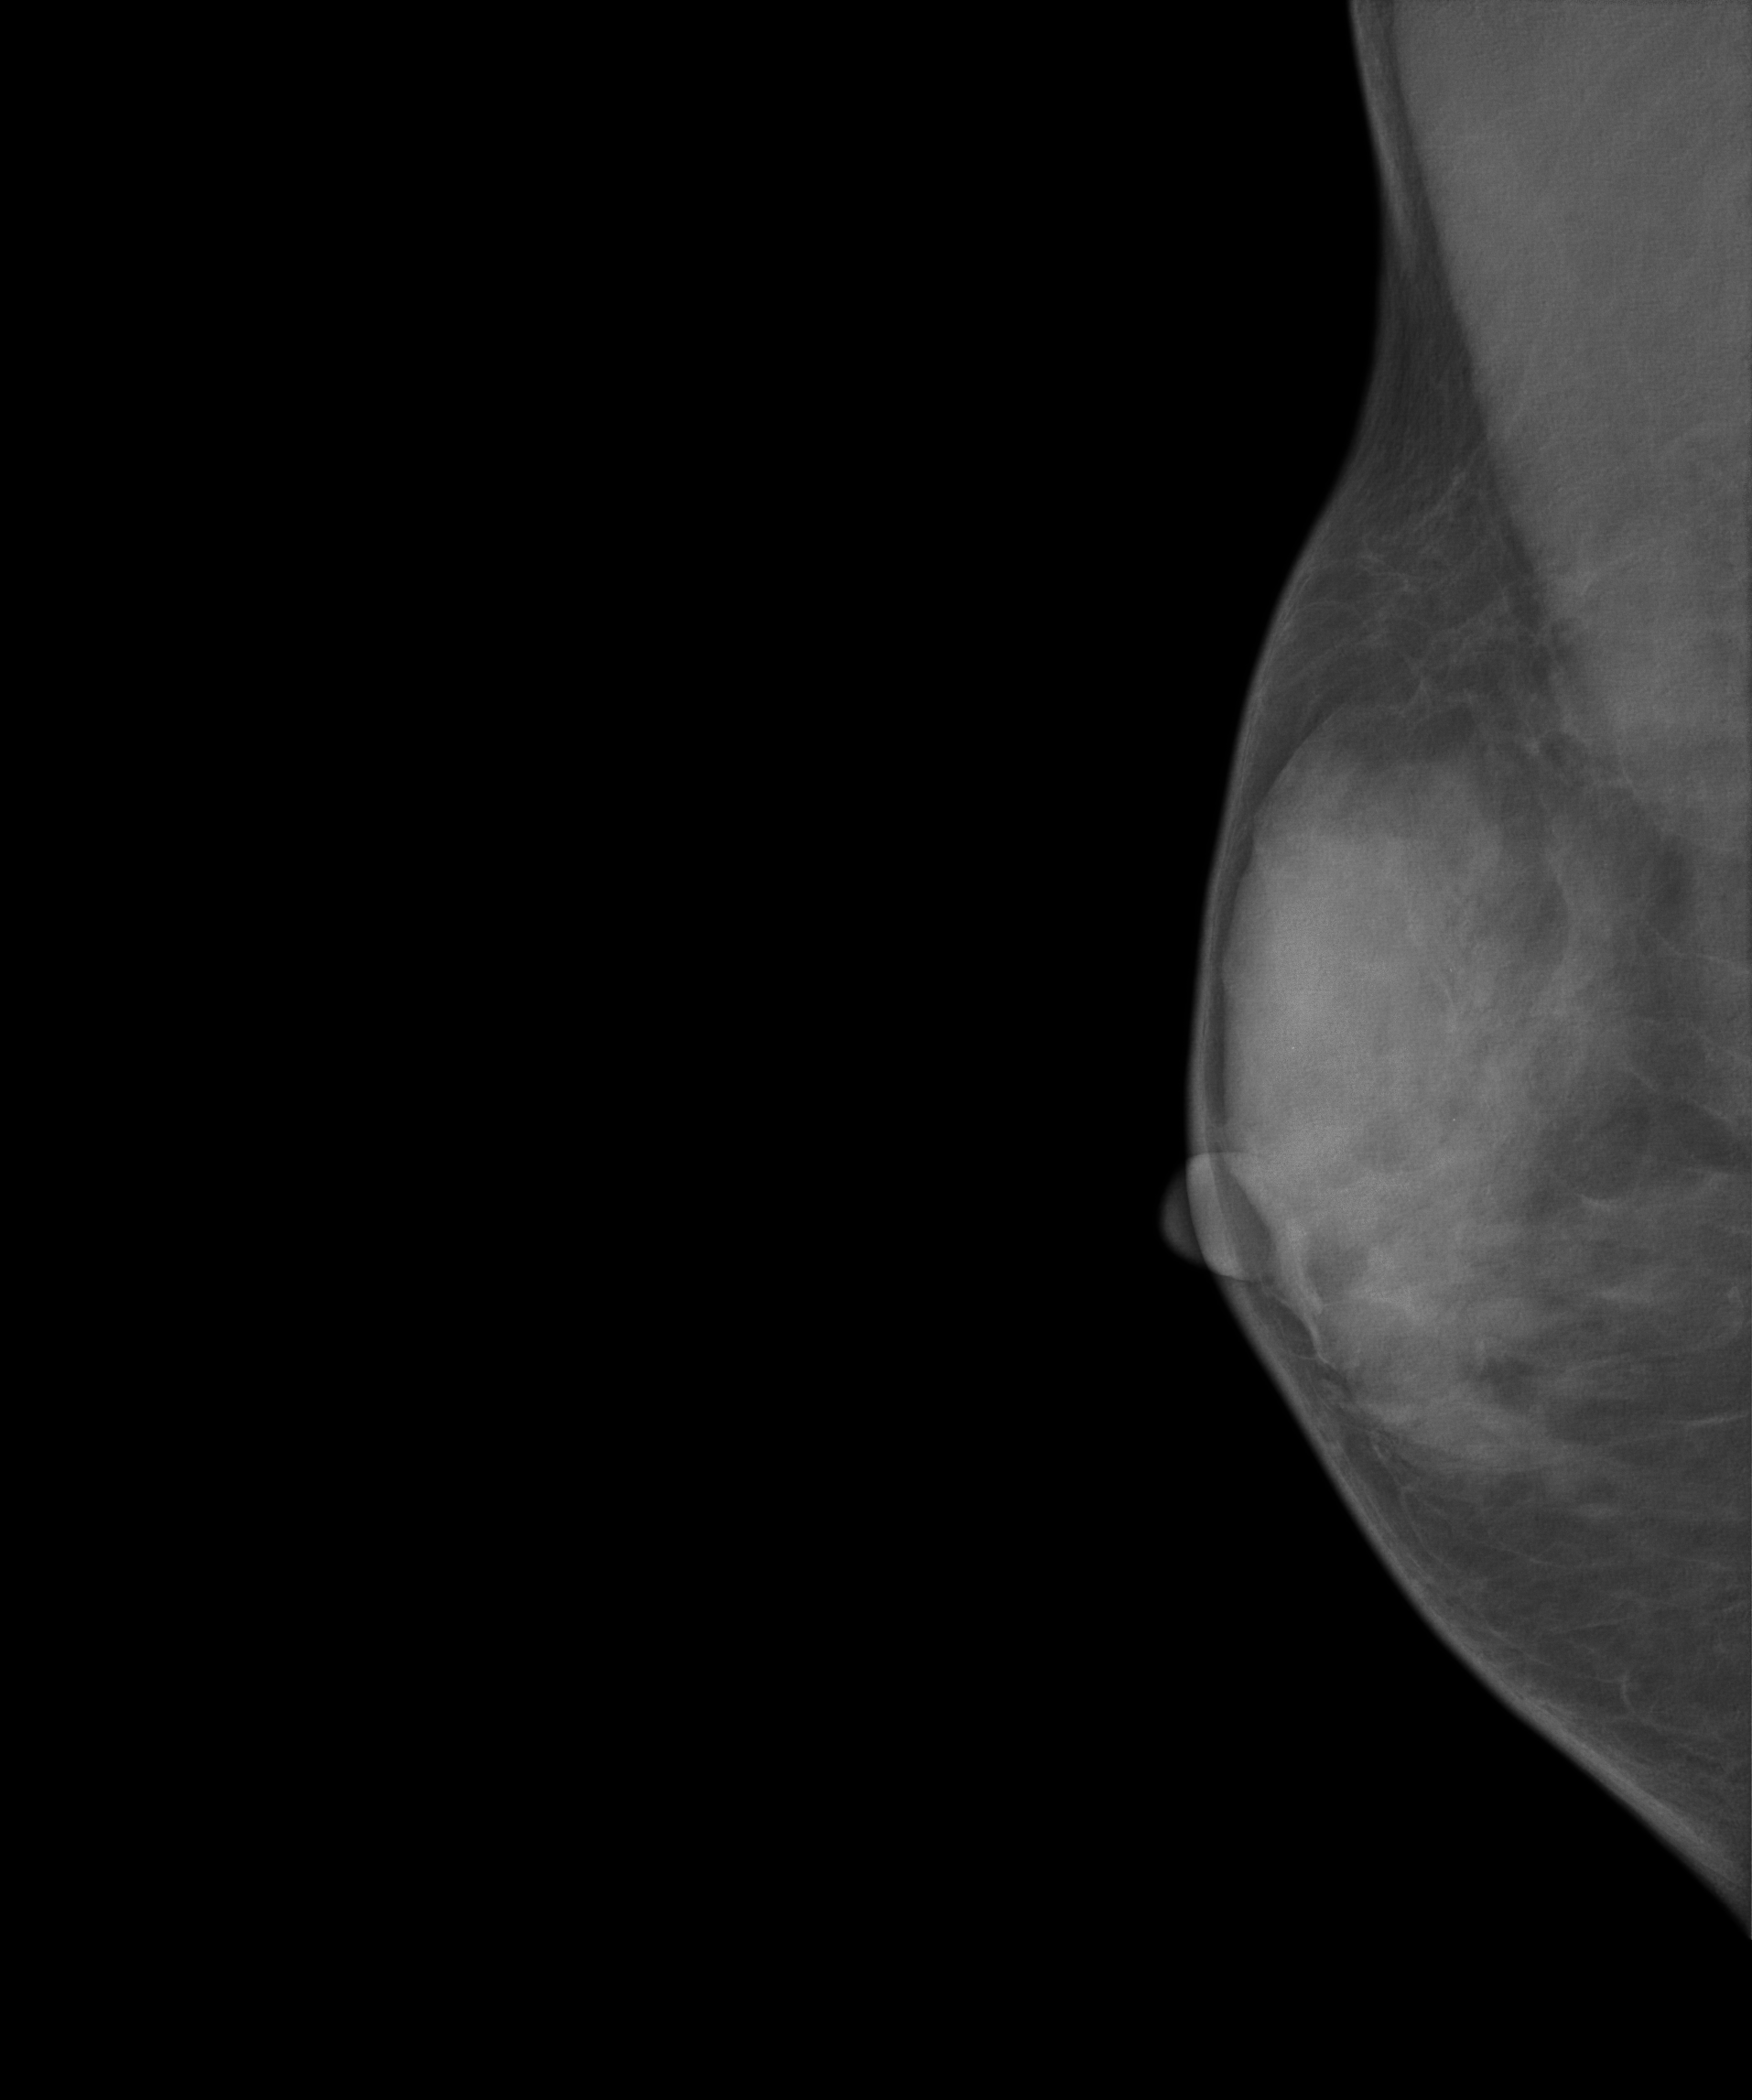
Mammogram, right breast, medio-lateral oblique view. 53 y/o patient.
Contralateral breast — no documented abnormality on this side.